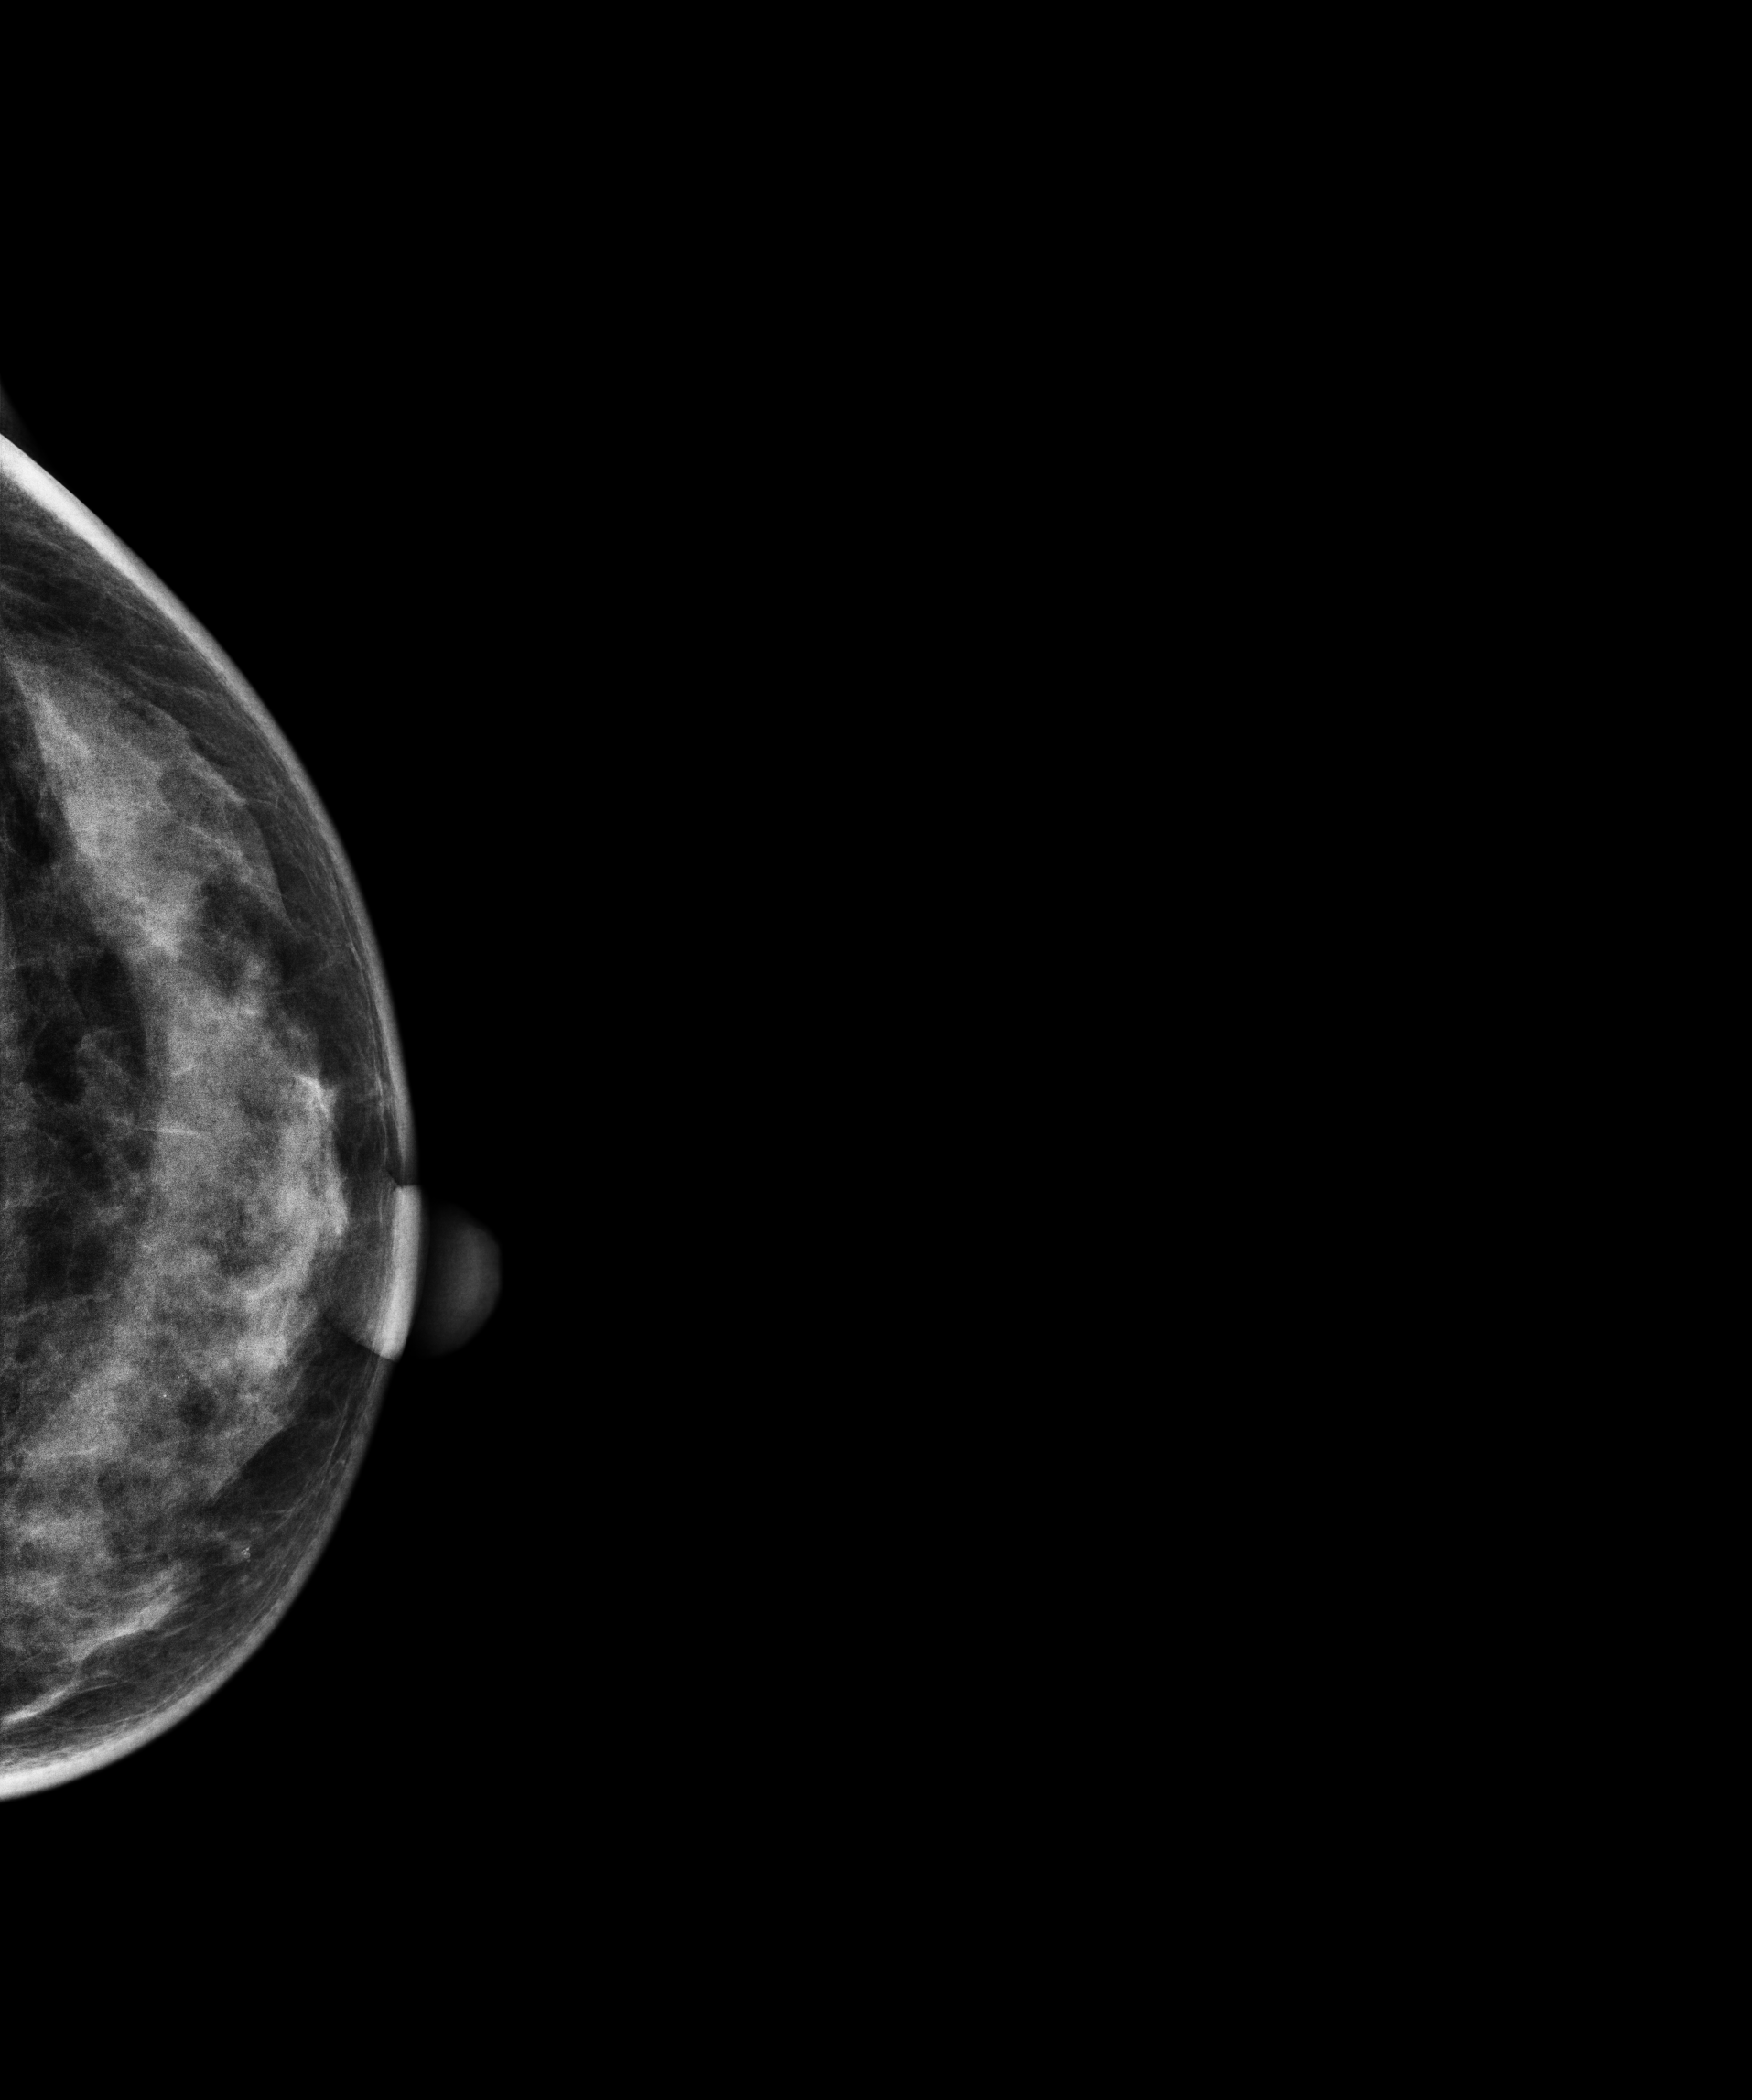
Mammogram — left CC. Patient age 49.
Contralateral breast — no documented abnormality on this side.